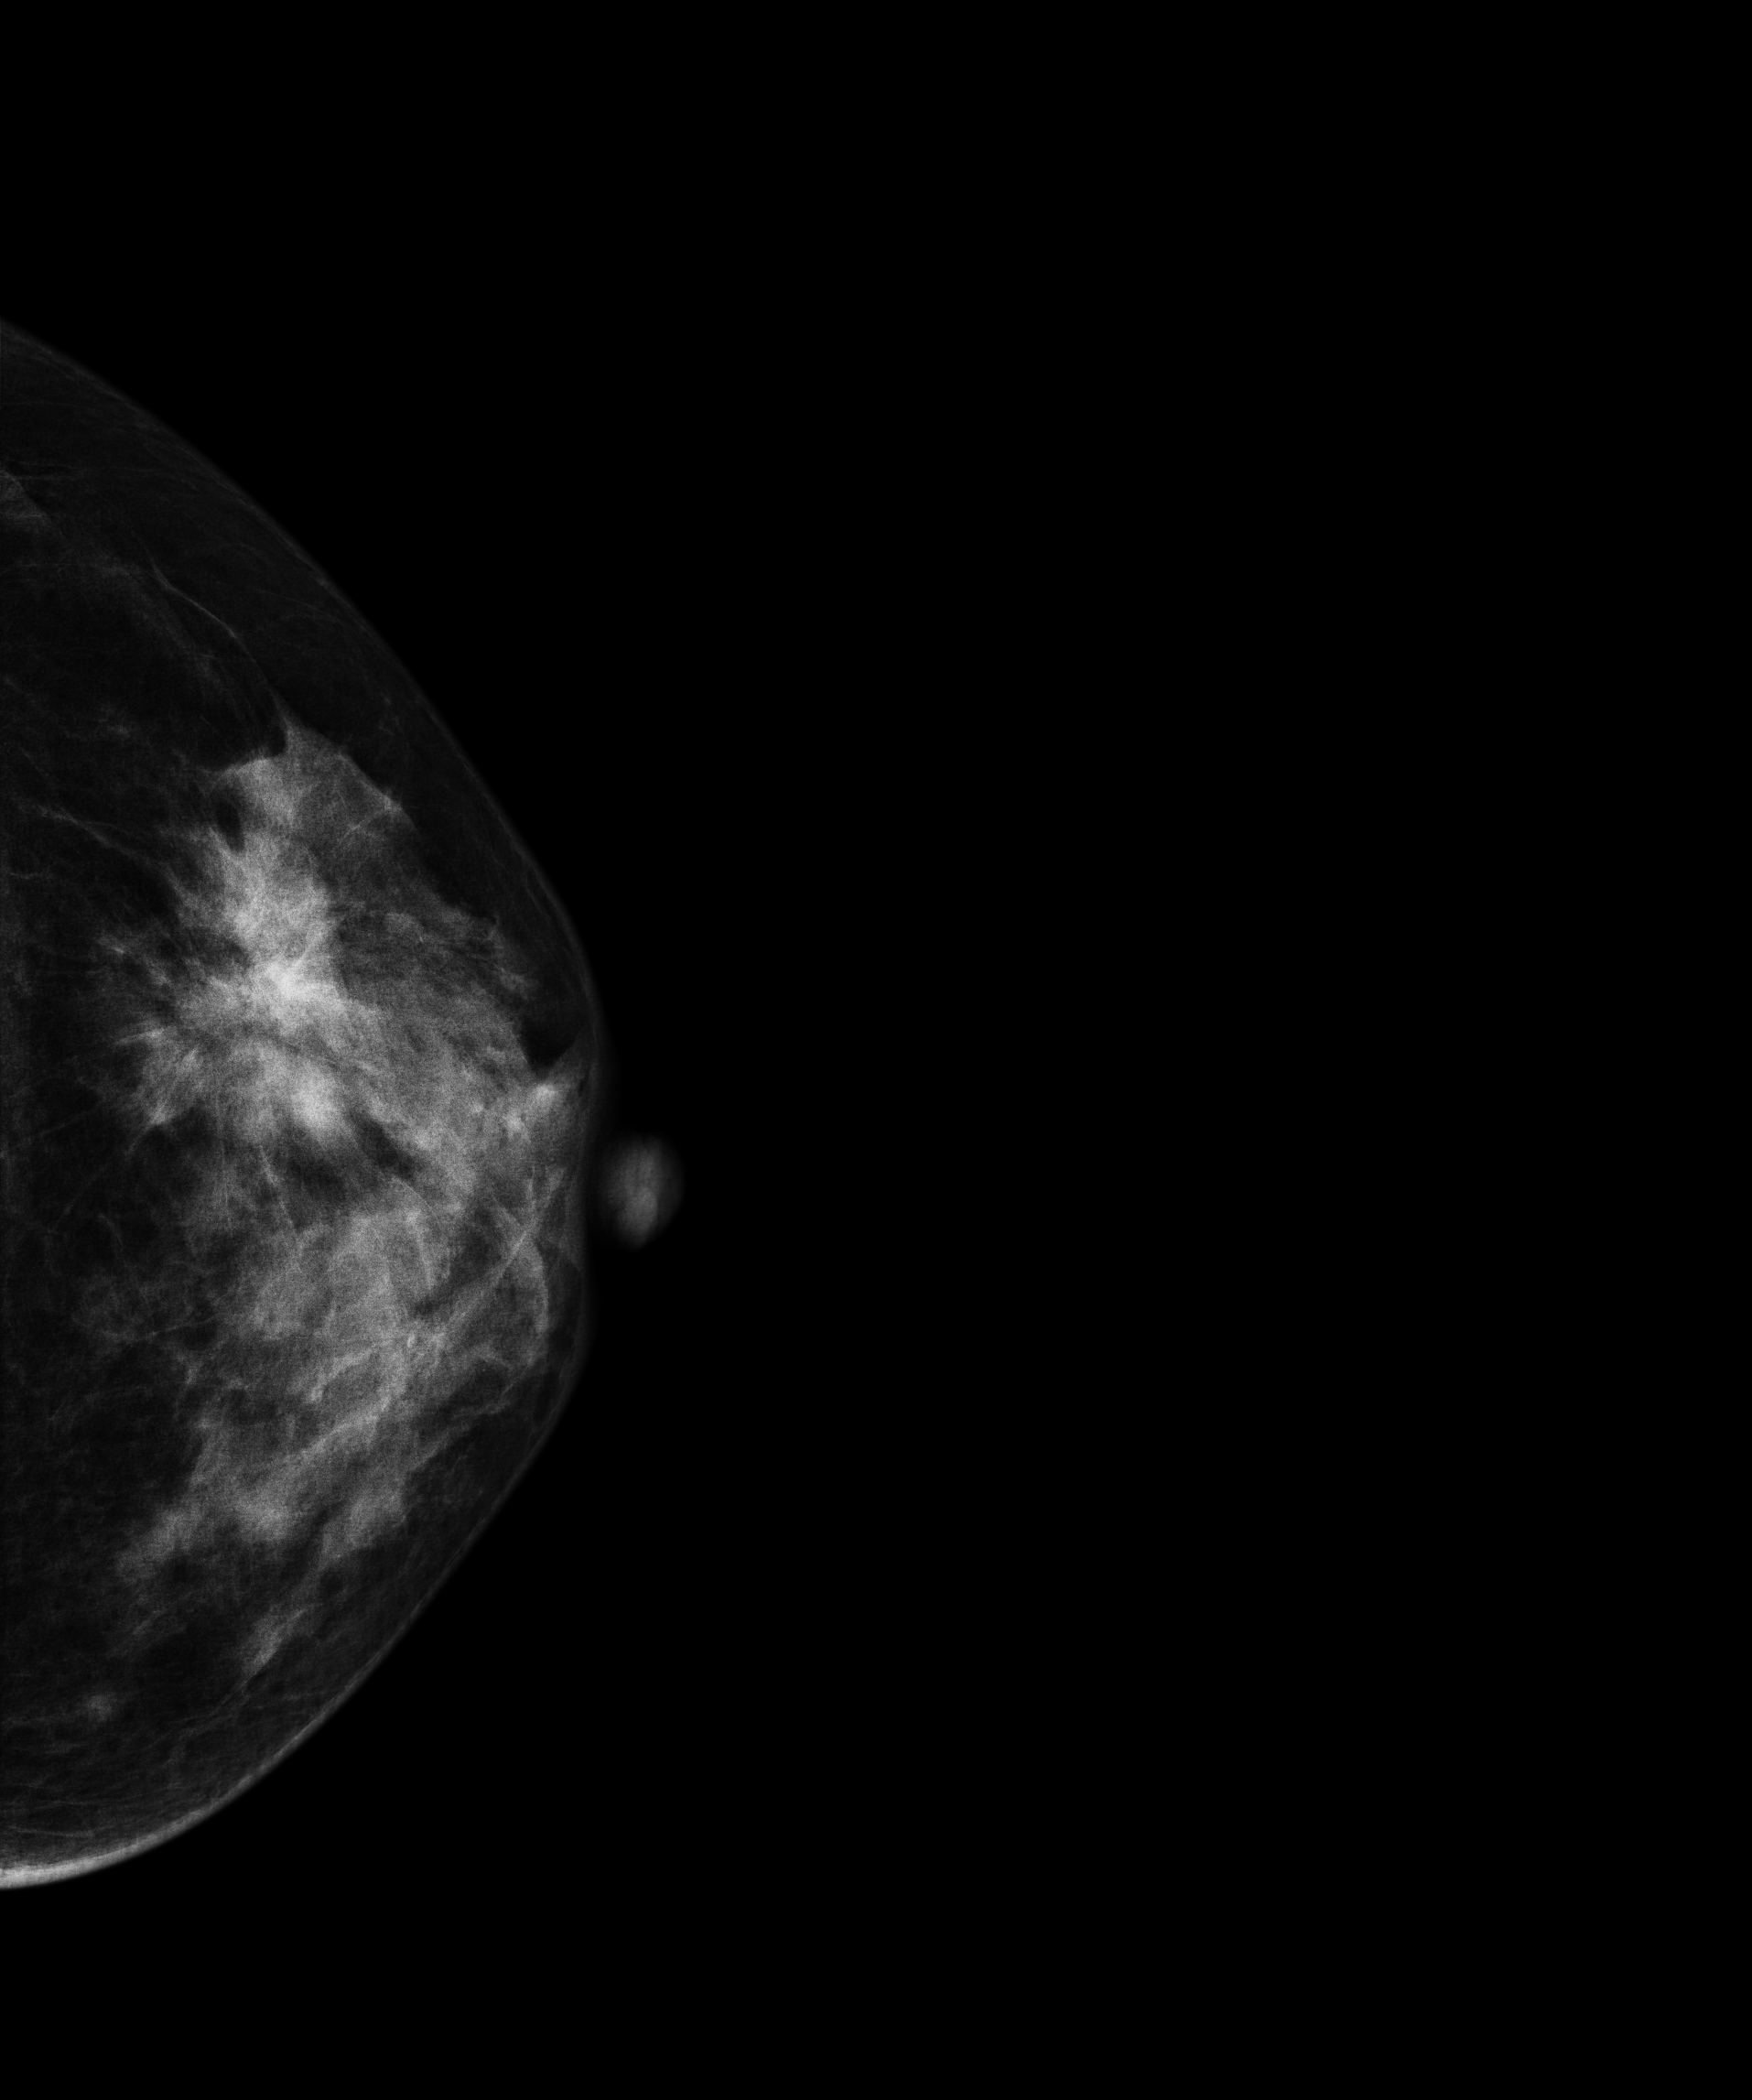
Mammogram, left breast, CC view. 50 y/o patient.
This breast has a mass, histologically confirmed malignant. Molecular subtype: luminal B.